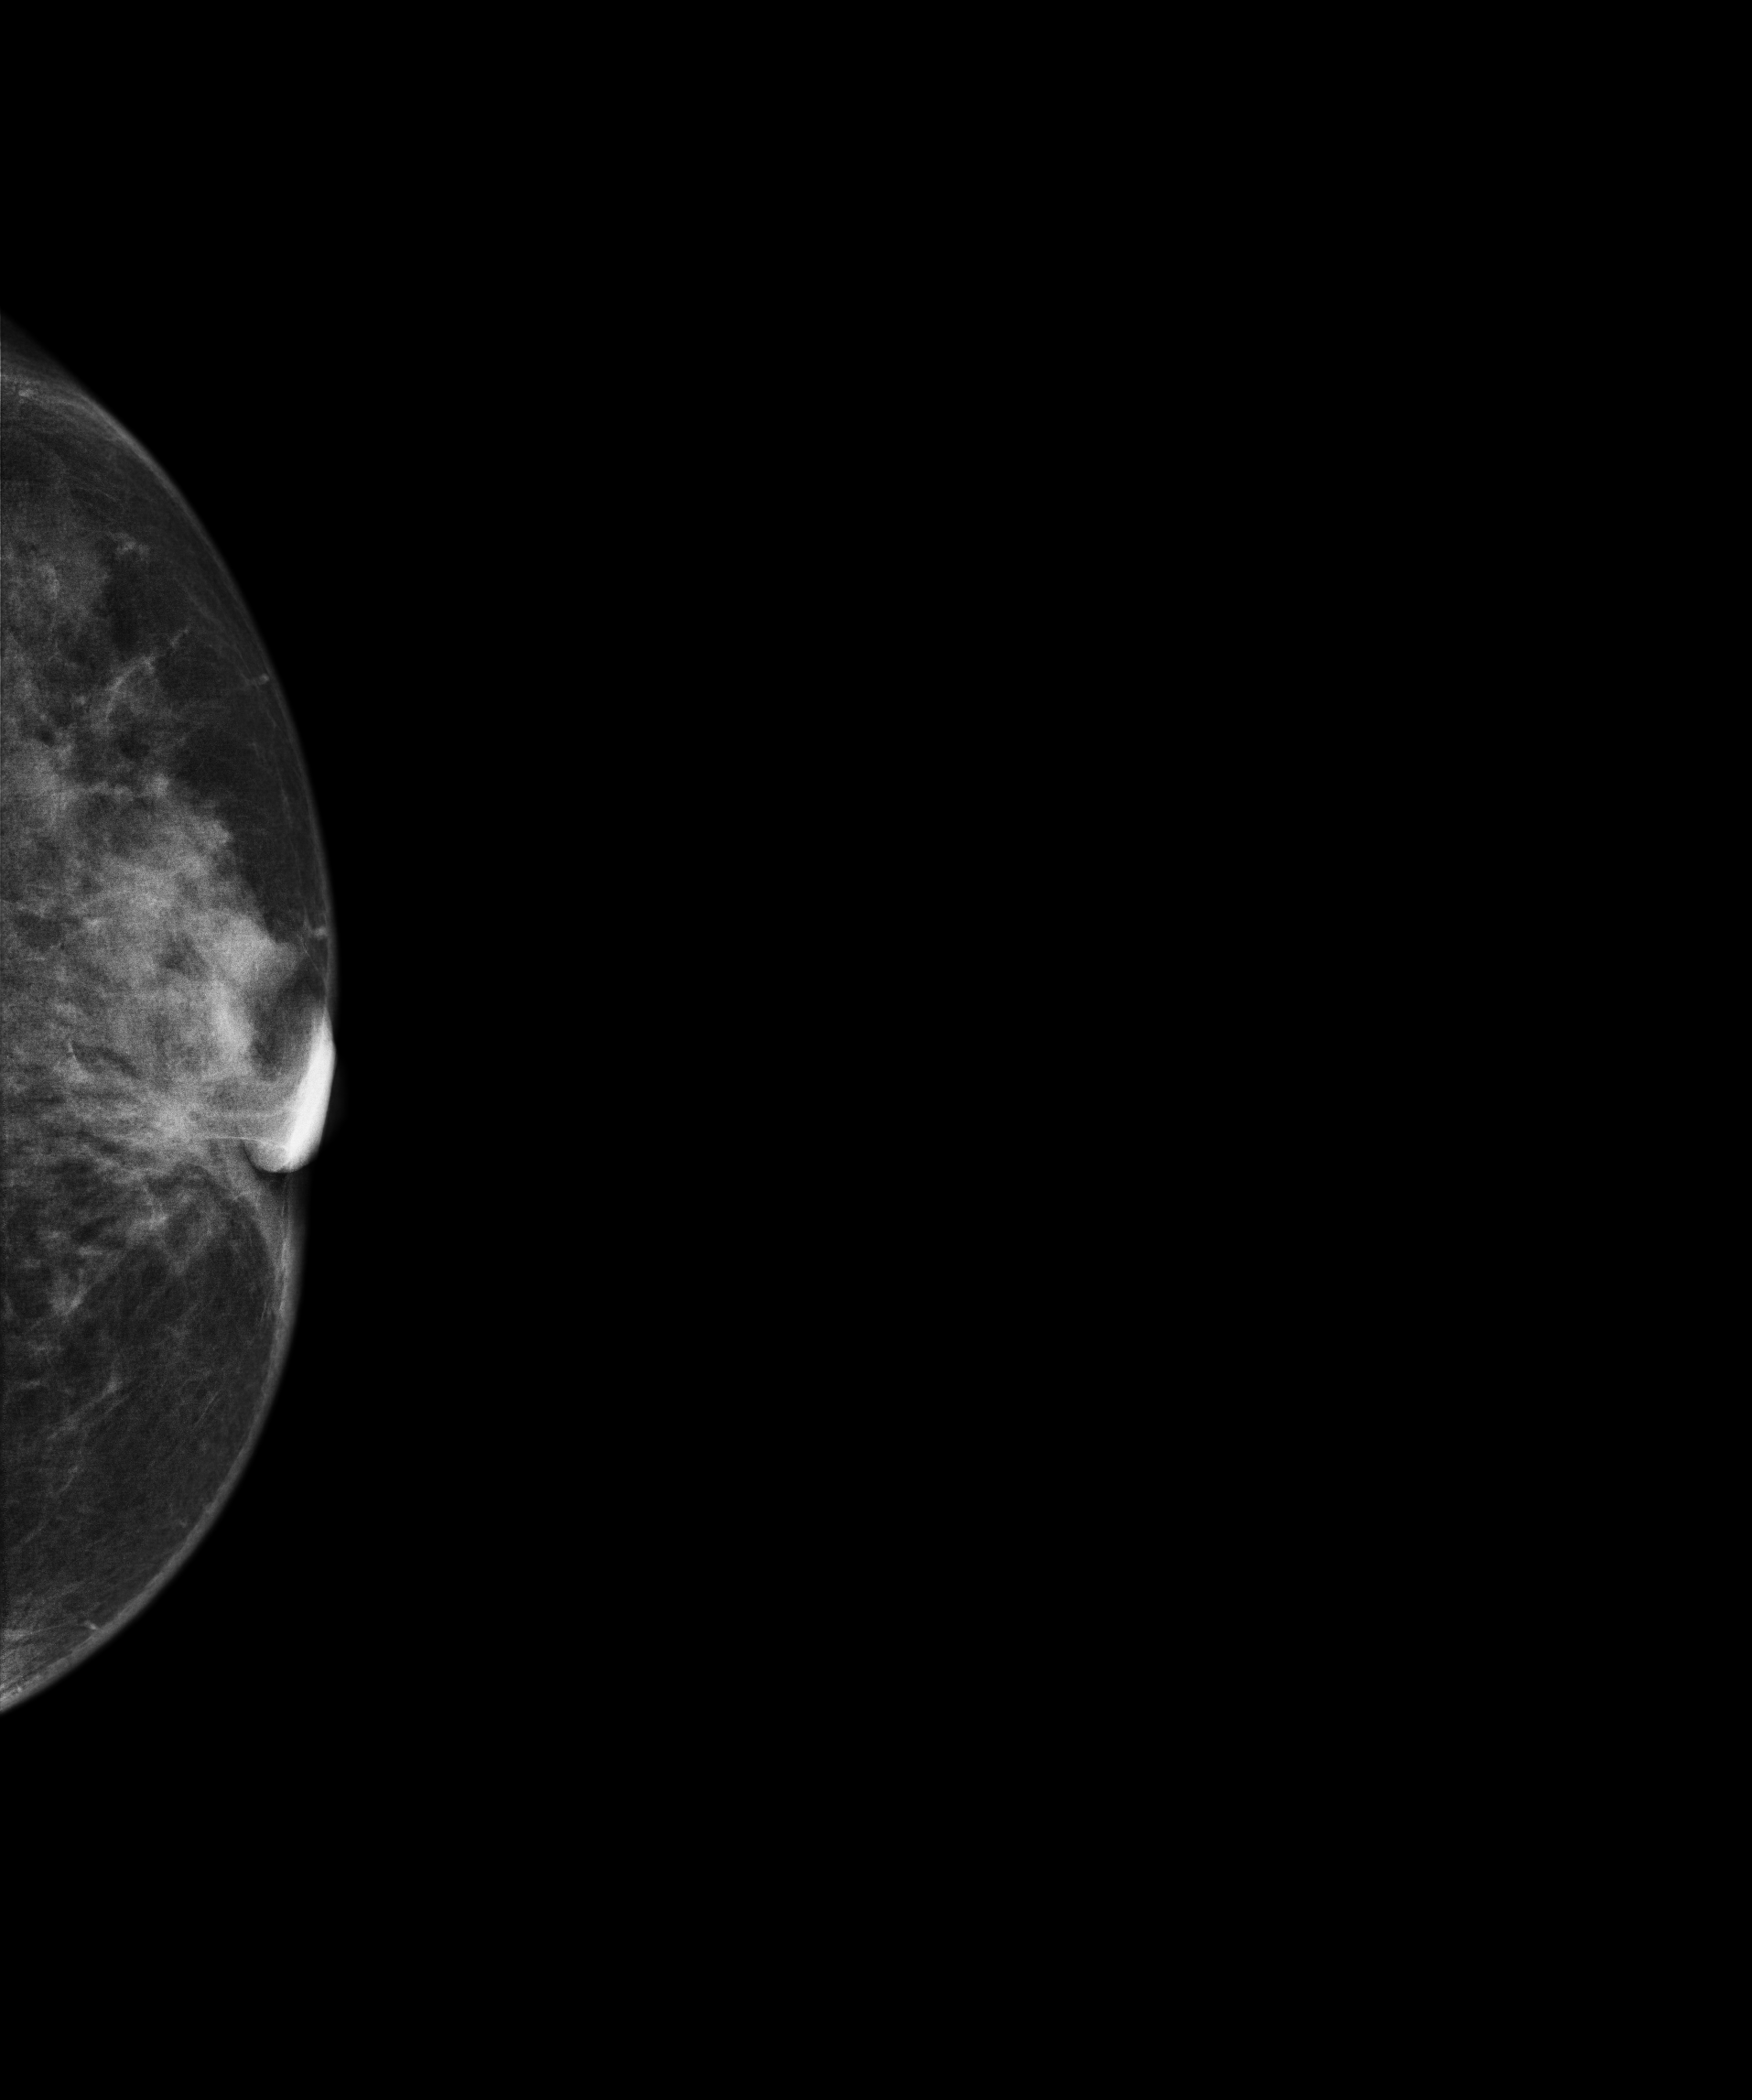
Mammogram — left cranio-caudal. 54-year-old patient.
This breast has a mass, pathology-confirmed malignant.